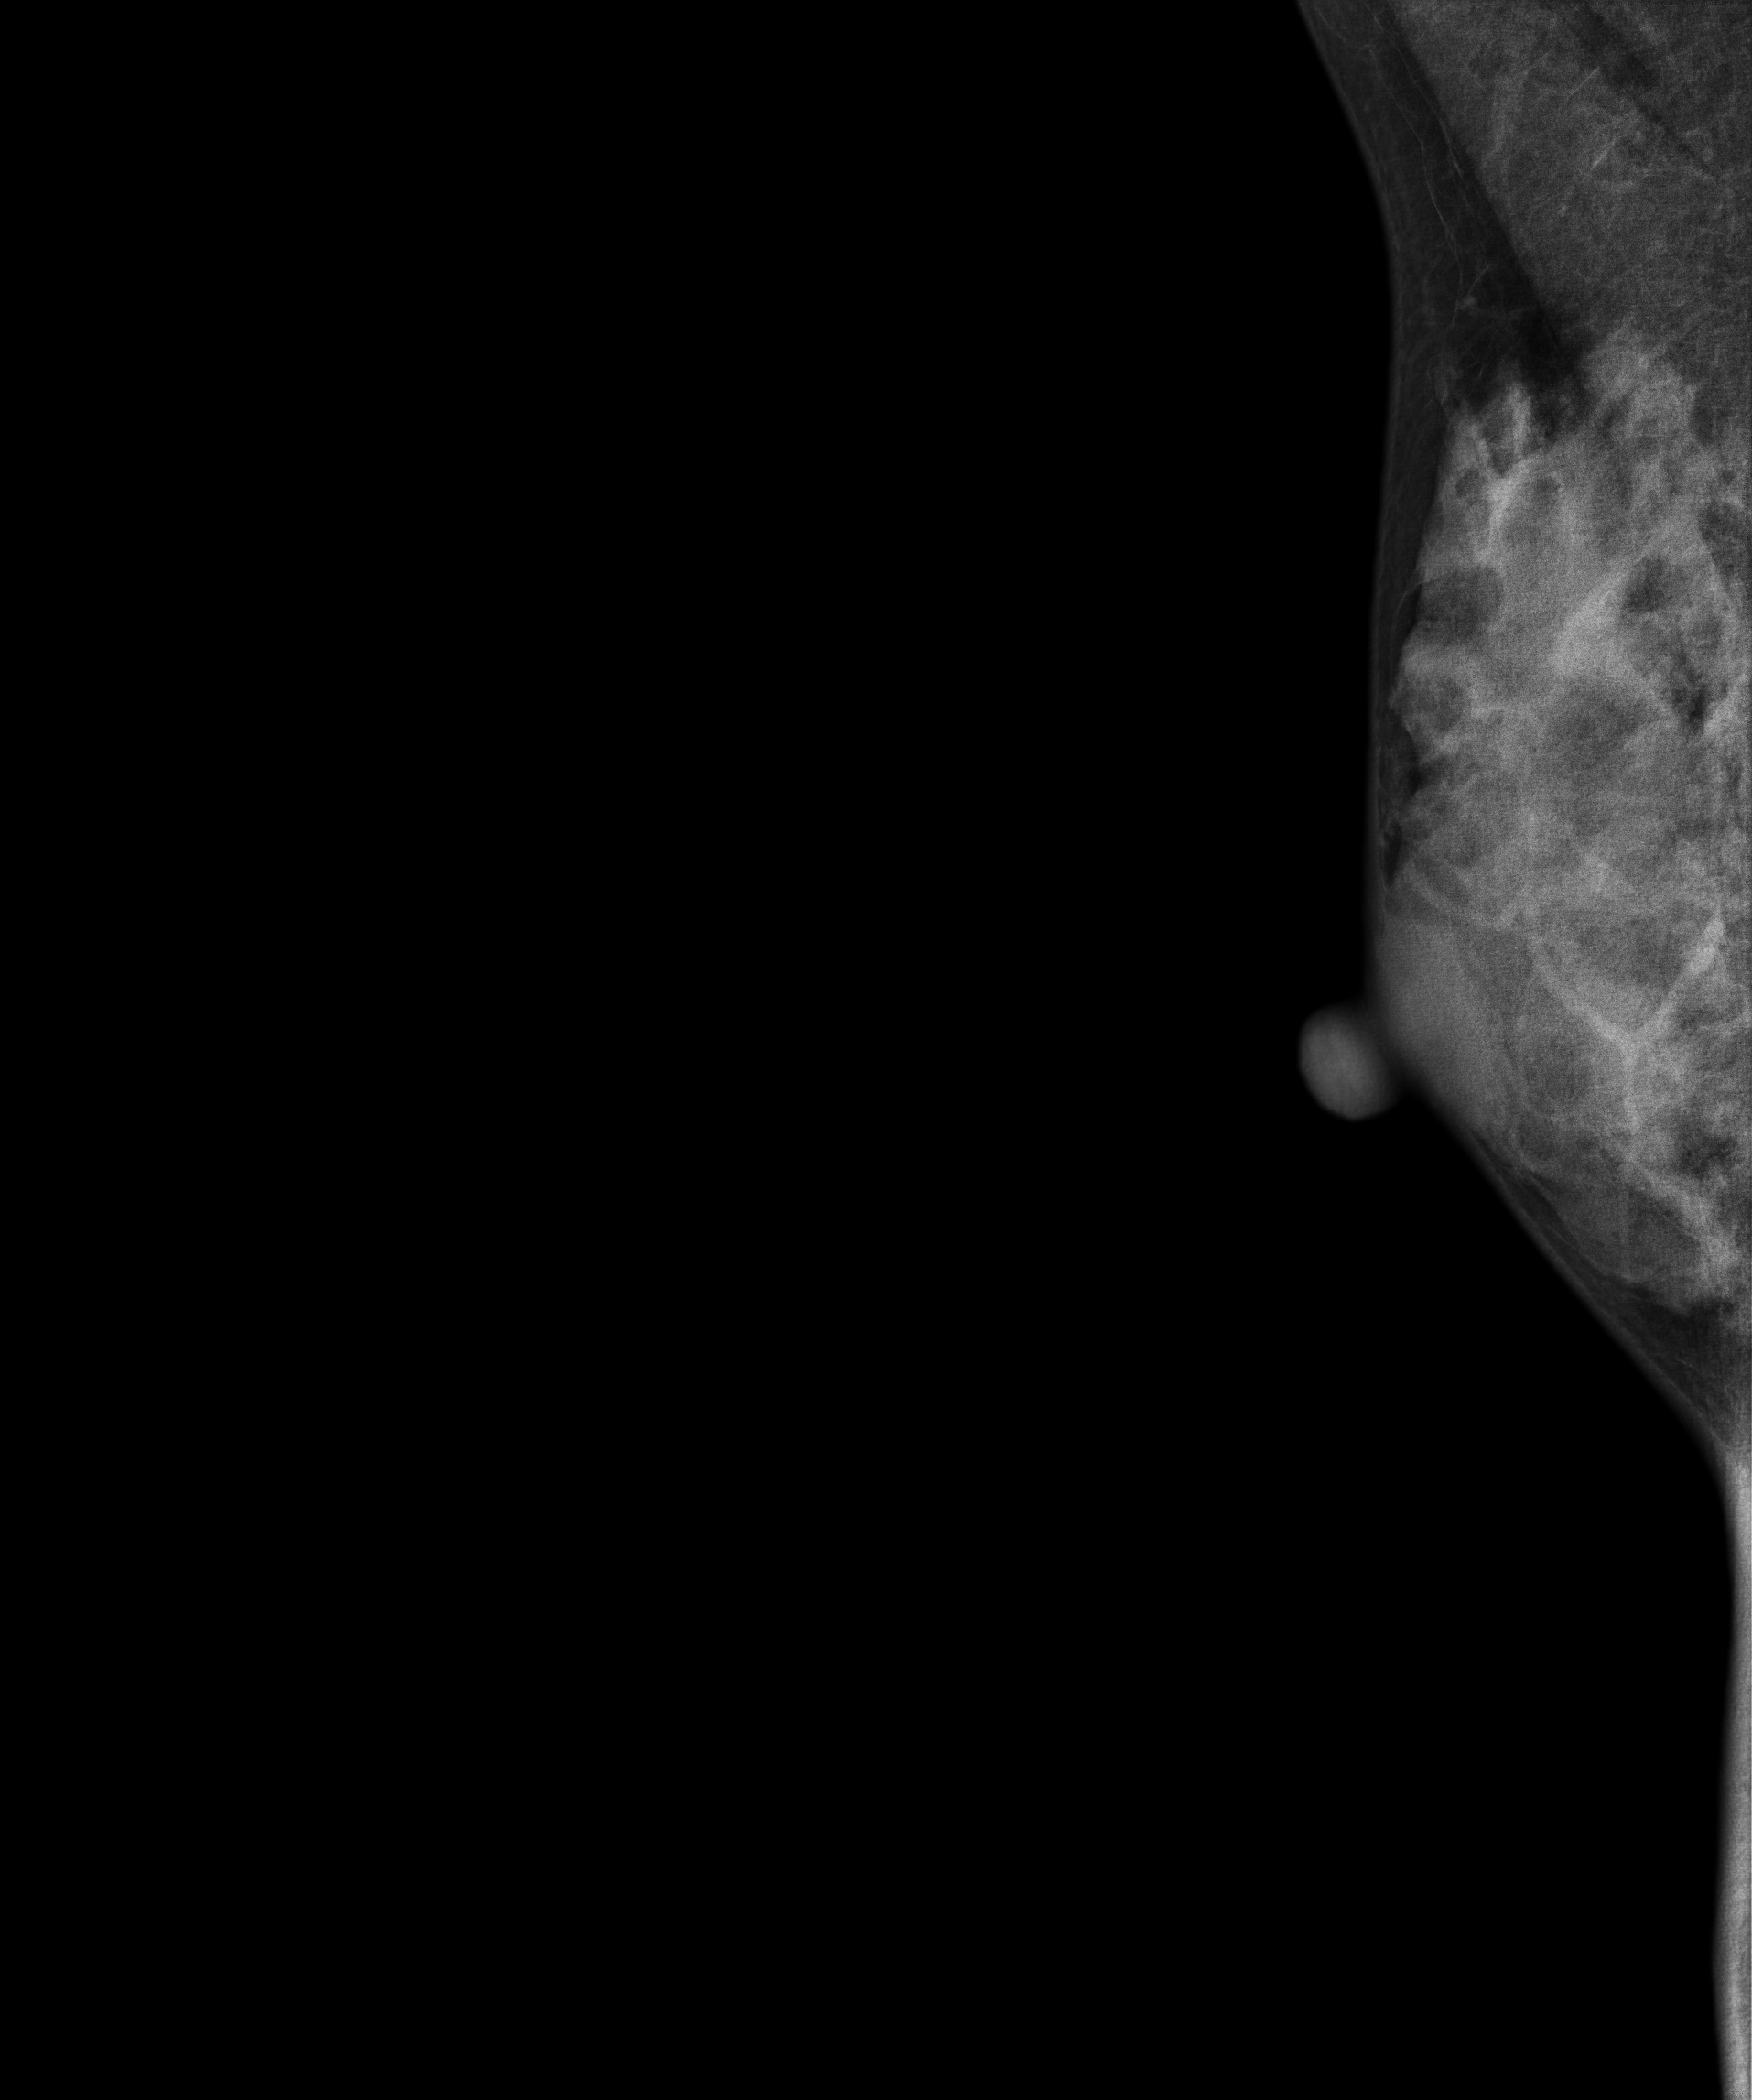
MLO mammogram of the right breast. 23-year-old patient.
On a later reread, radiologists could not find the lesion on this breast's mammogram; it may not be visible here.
This breast has a mass, biopsy-confirmed benign.